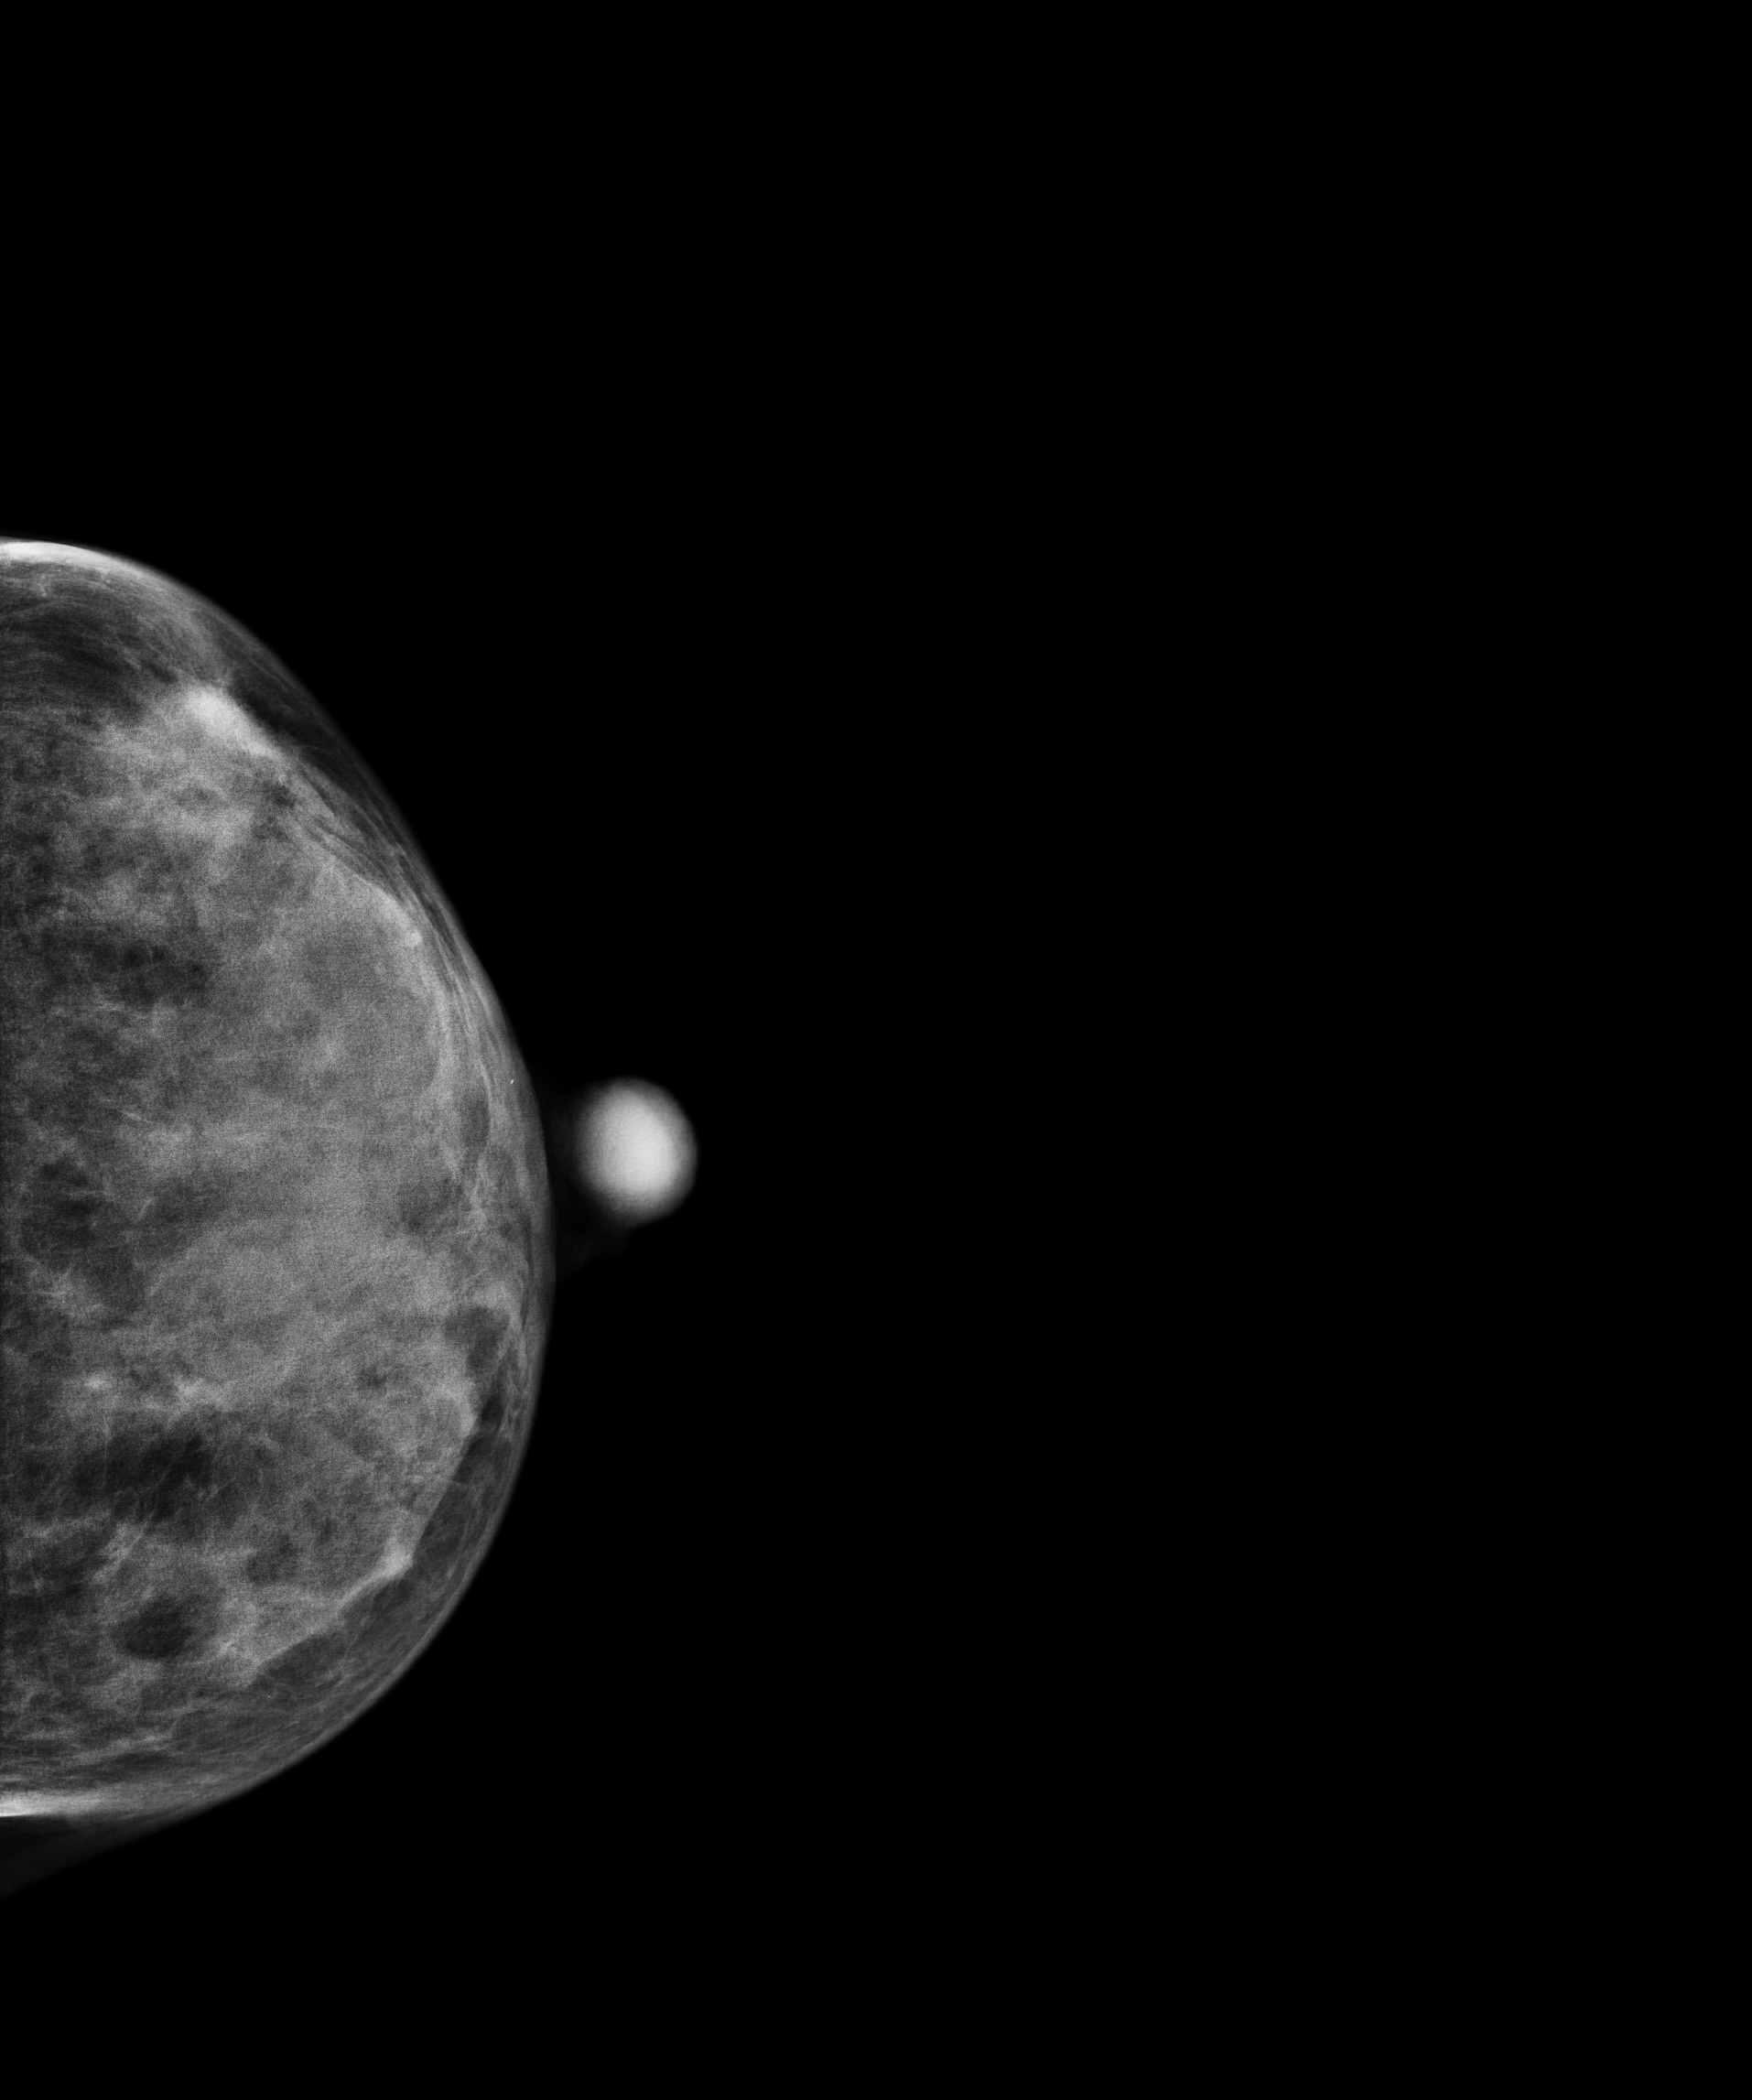
Mammogram — left cranio-caudal. 51-year-old patient.
This breast has a mass, histologically confirmed malignant. Molecular subtype: luminal B.